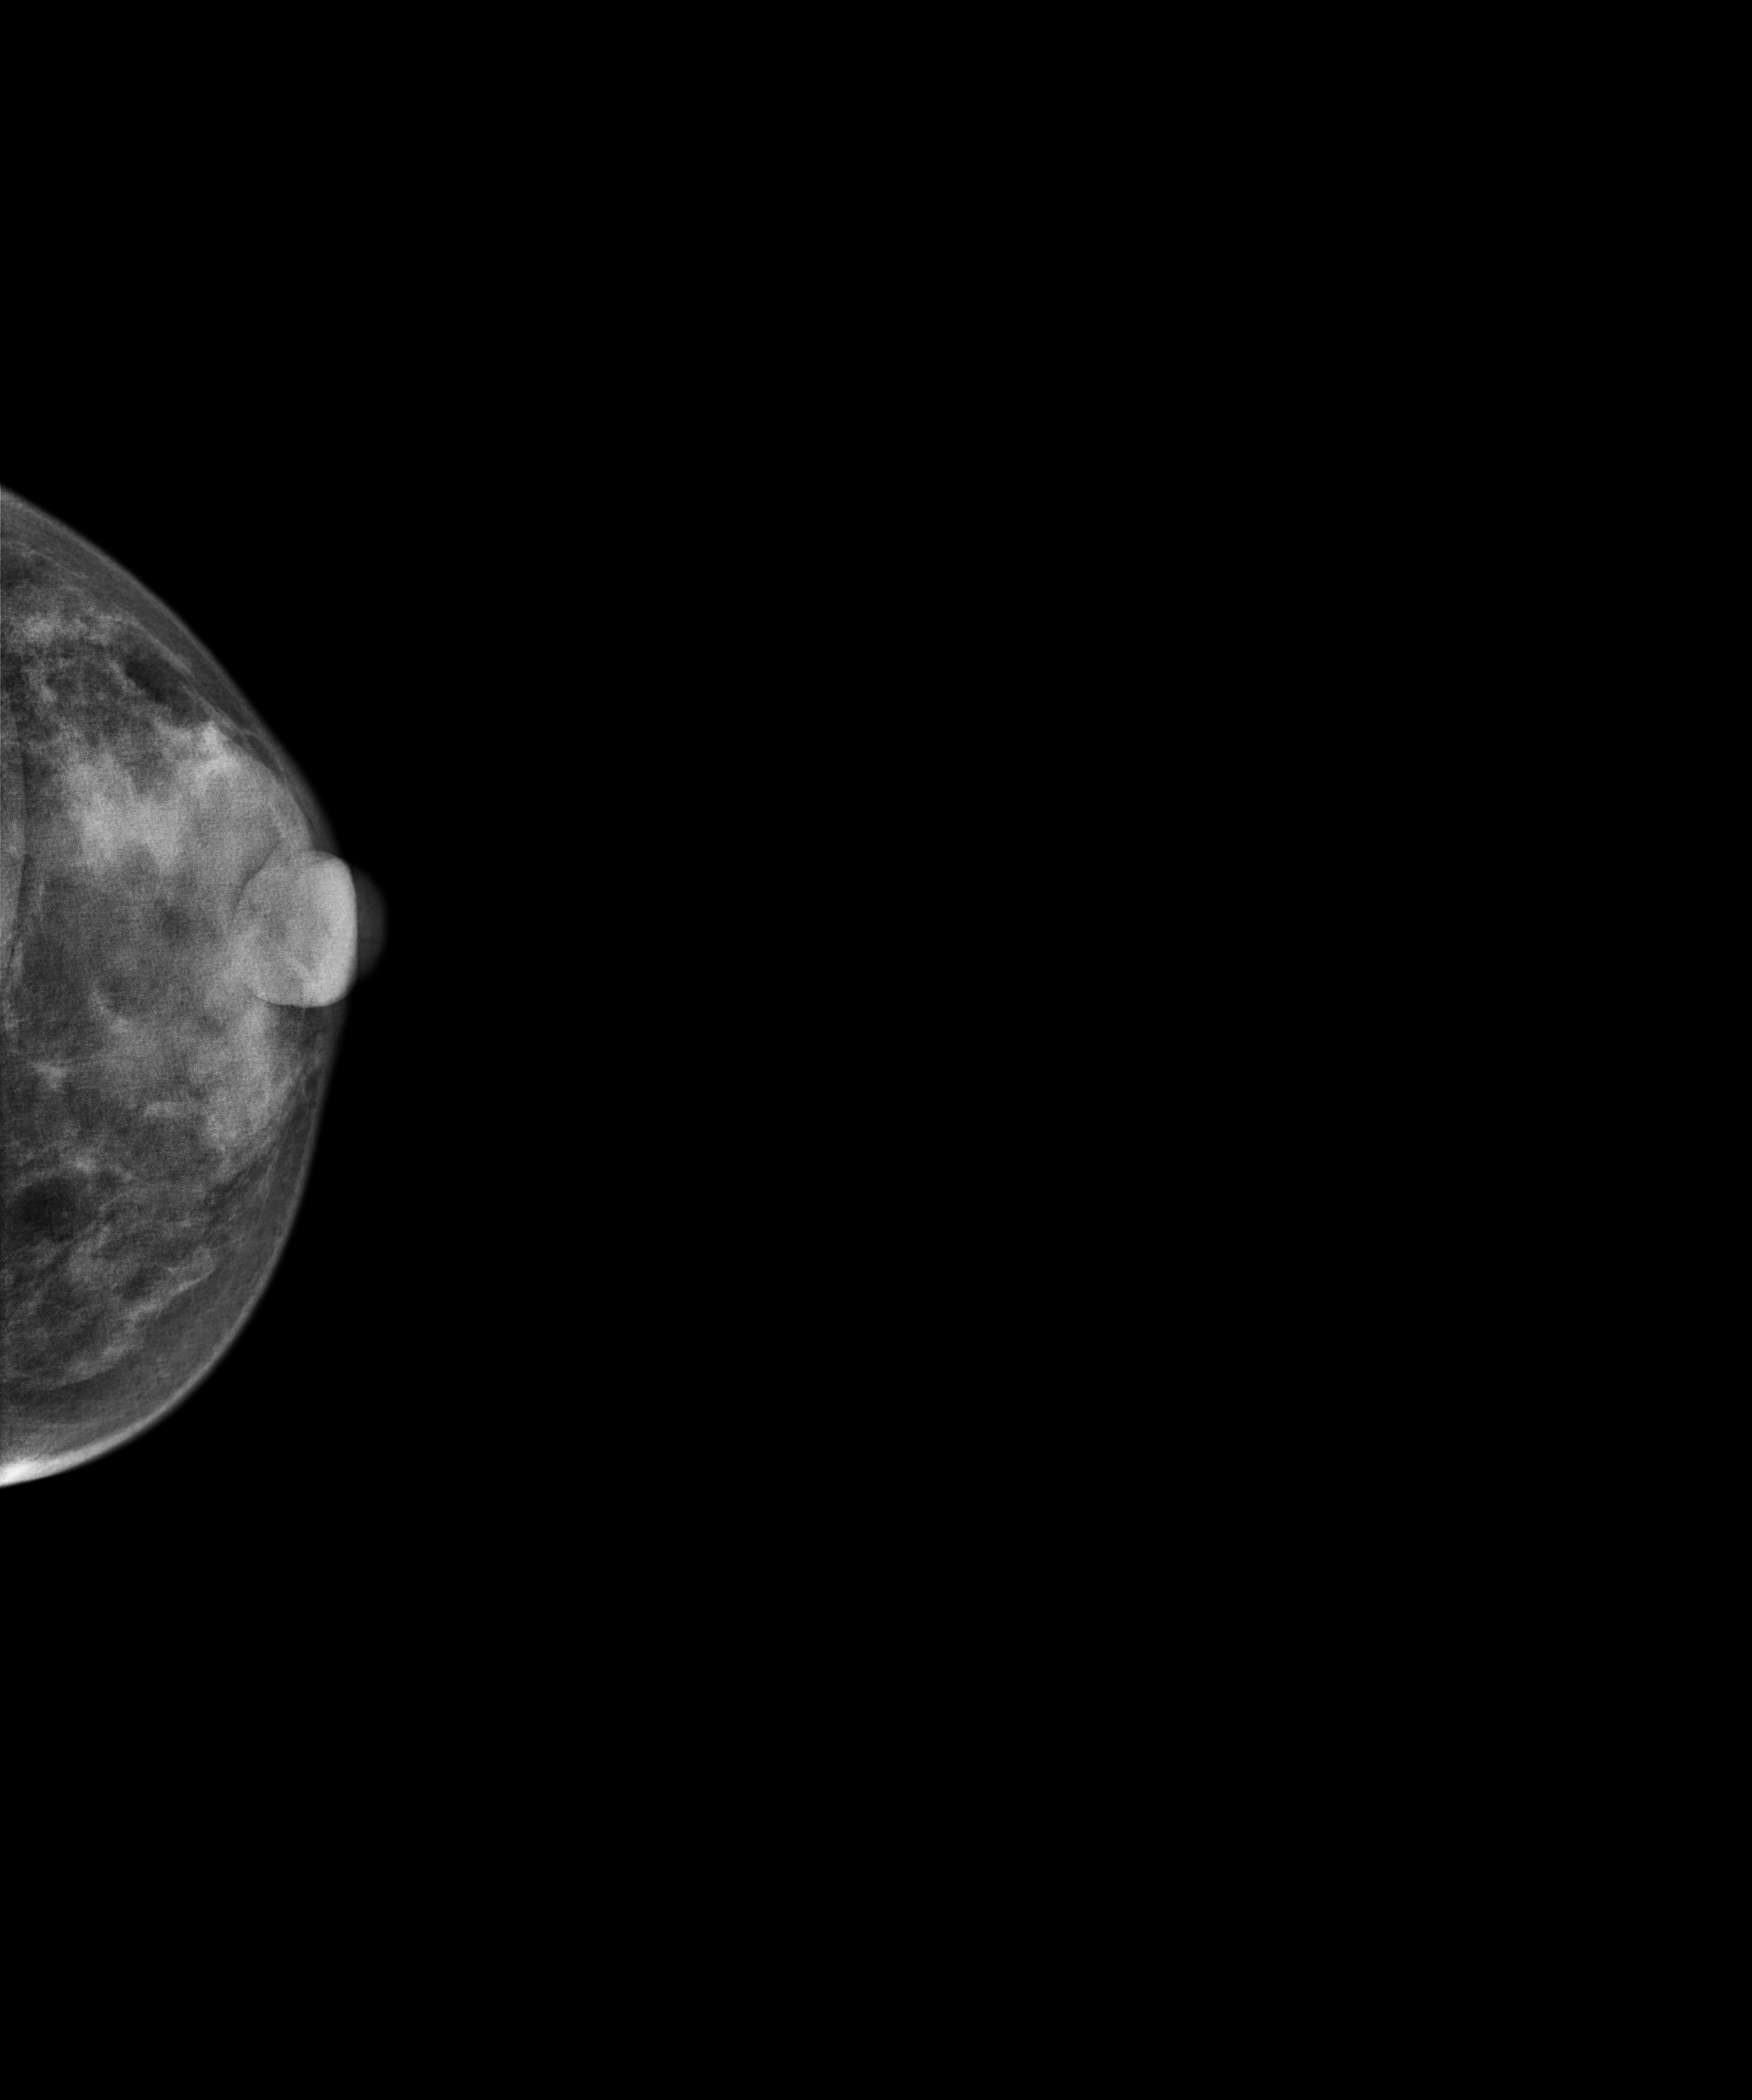
Cranio-caudal mammogram of the left breast. Patient age 48.
This breast has a mass, biopsy-proven malignant.